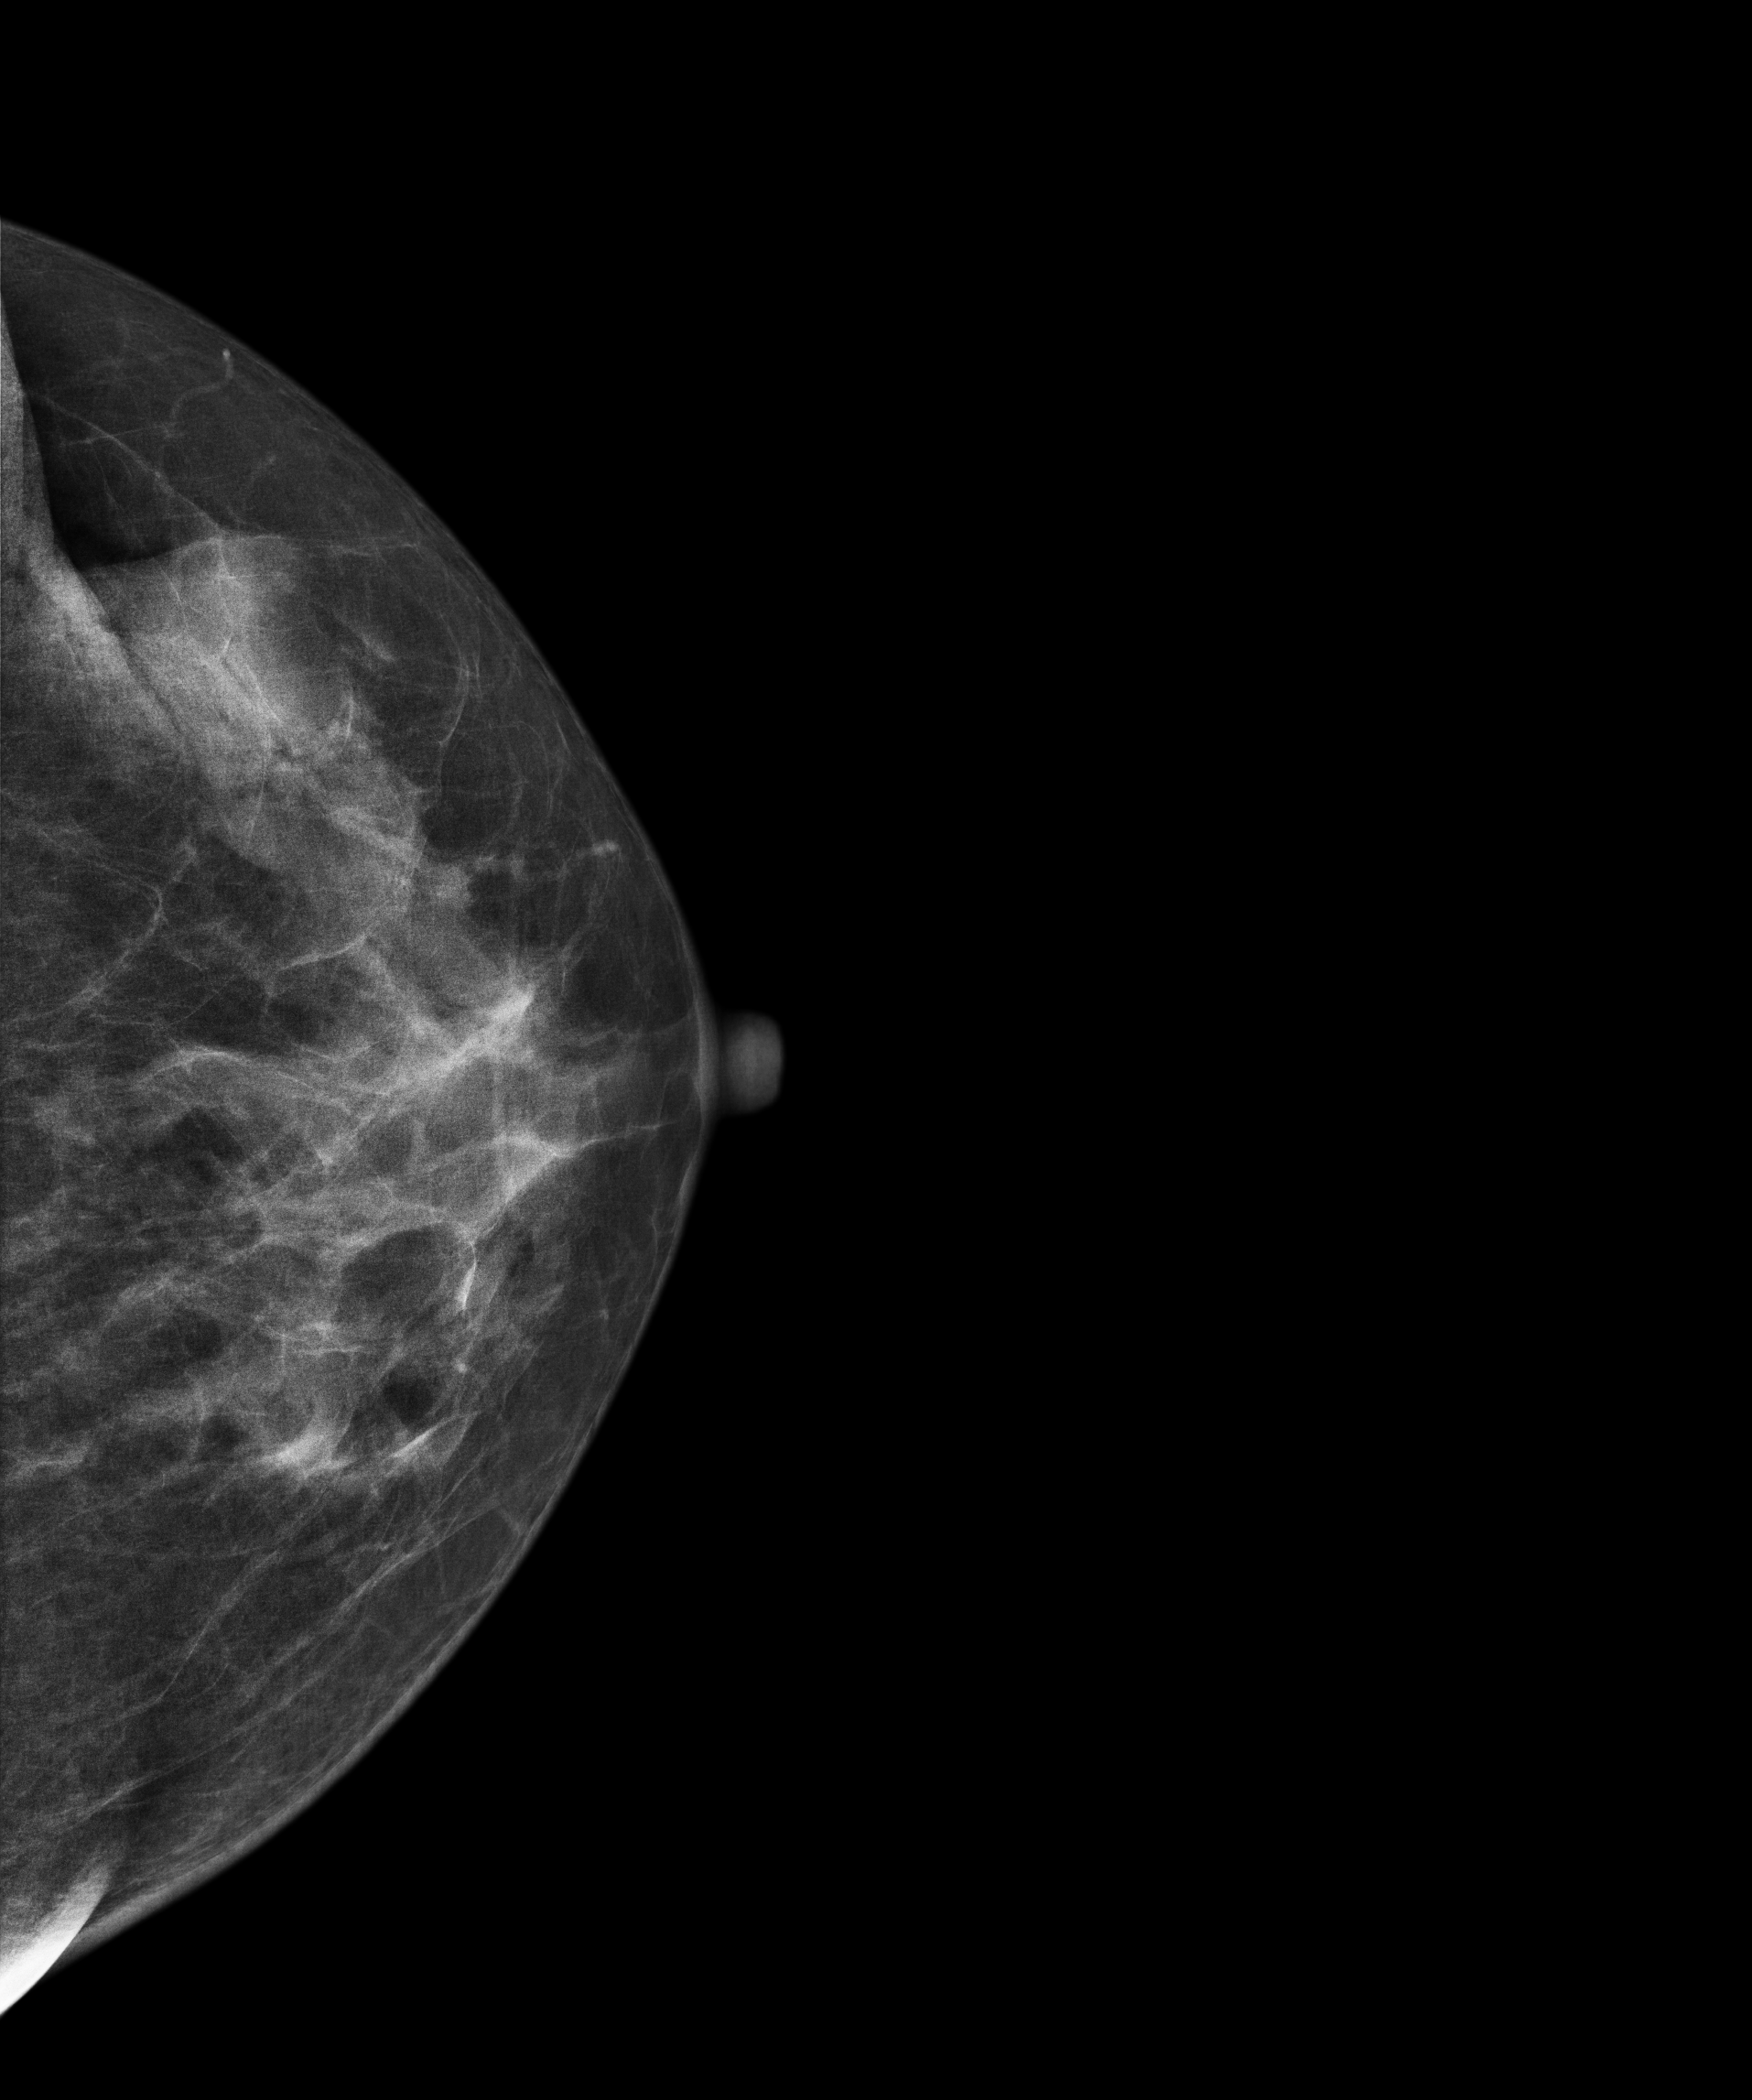
Cranio-caudal mammogram of the left breast. Patient age 51.
Contralateral breast — no documented abnormality on this side.